Right-breast mammogram, cranio-caudal. Patient age 32.
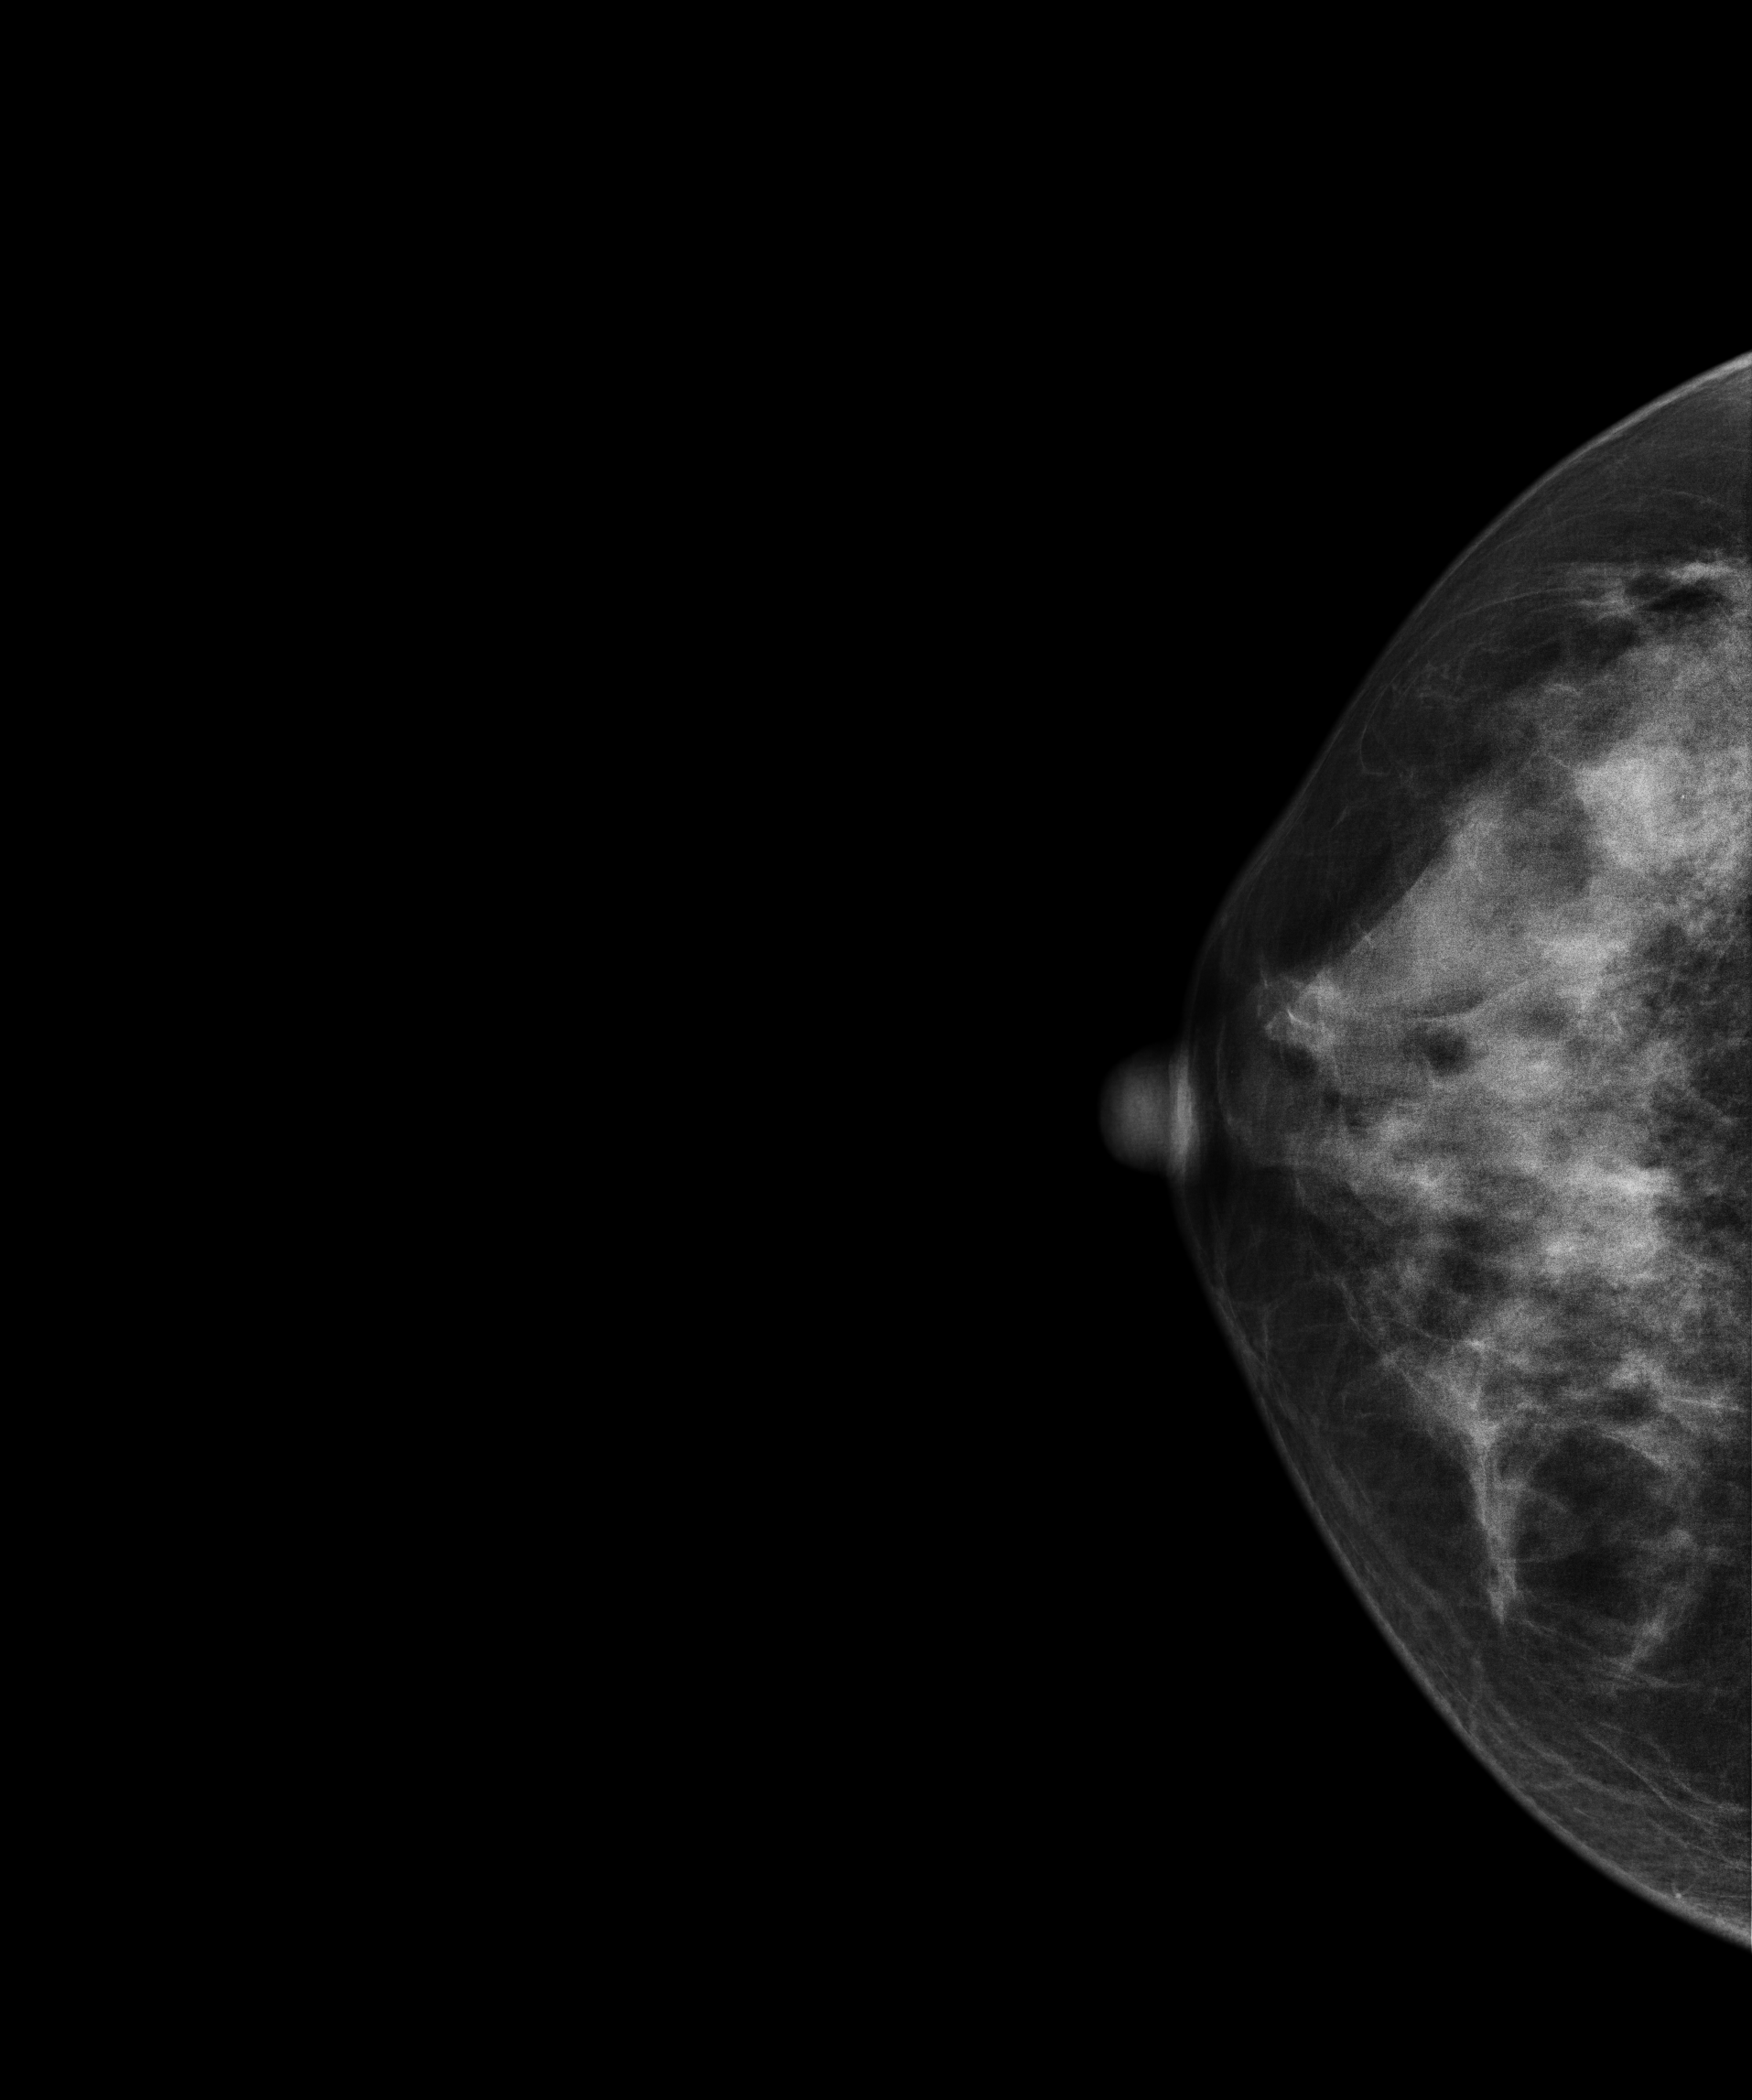
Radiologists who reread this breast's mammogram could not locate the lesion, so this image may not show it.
This breast has a mass, biopsy-confirmed benign.